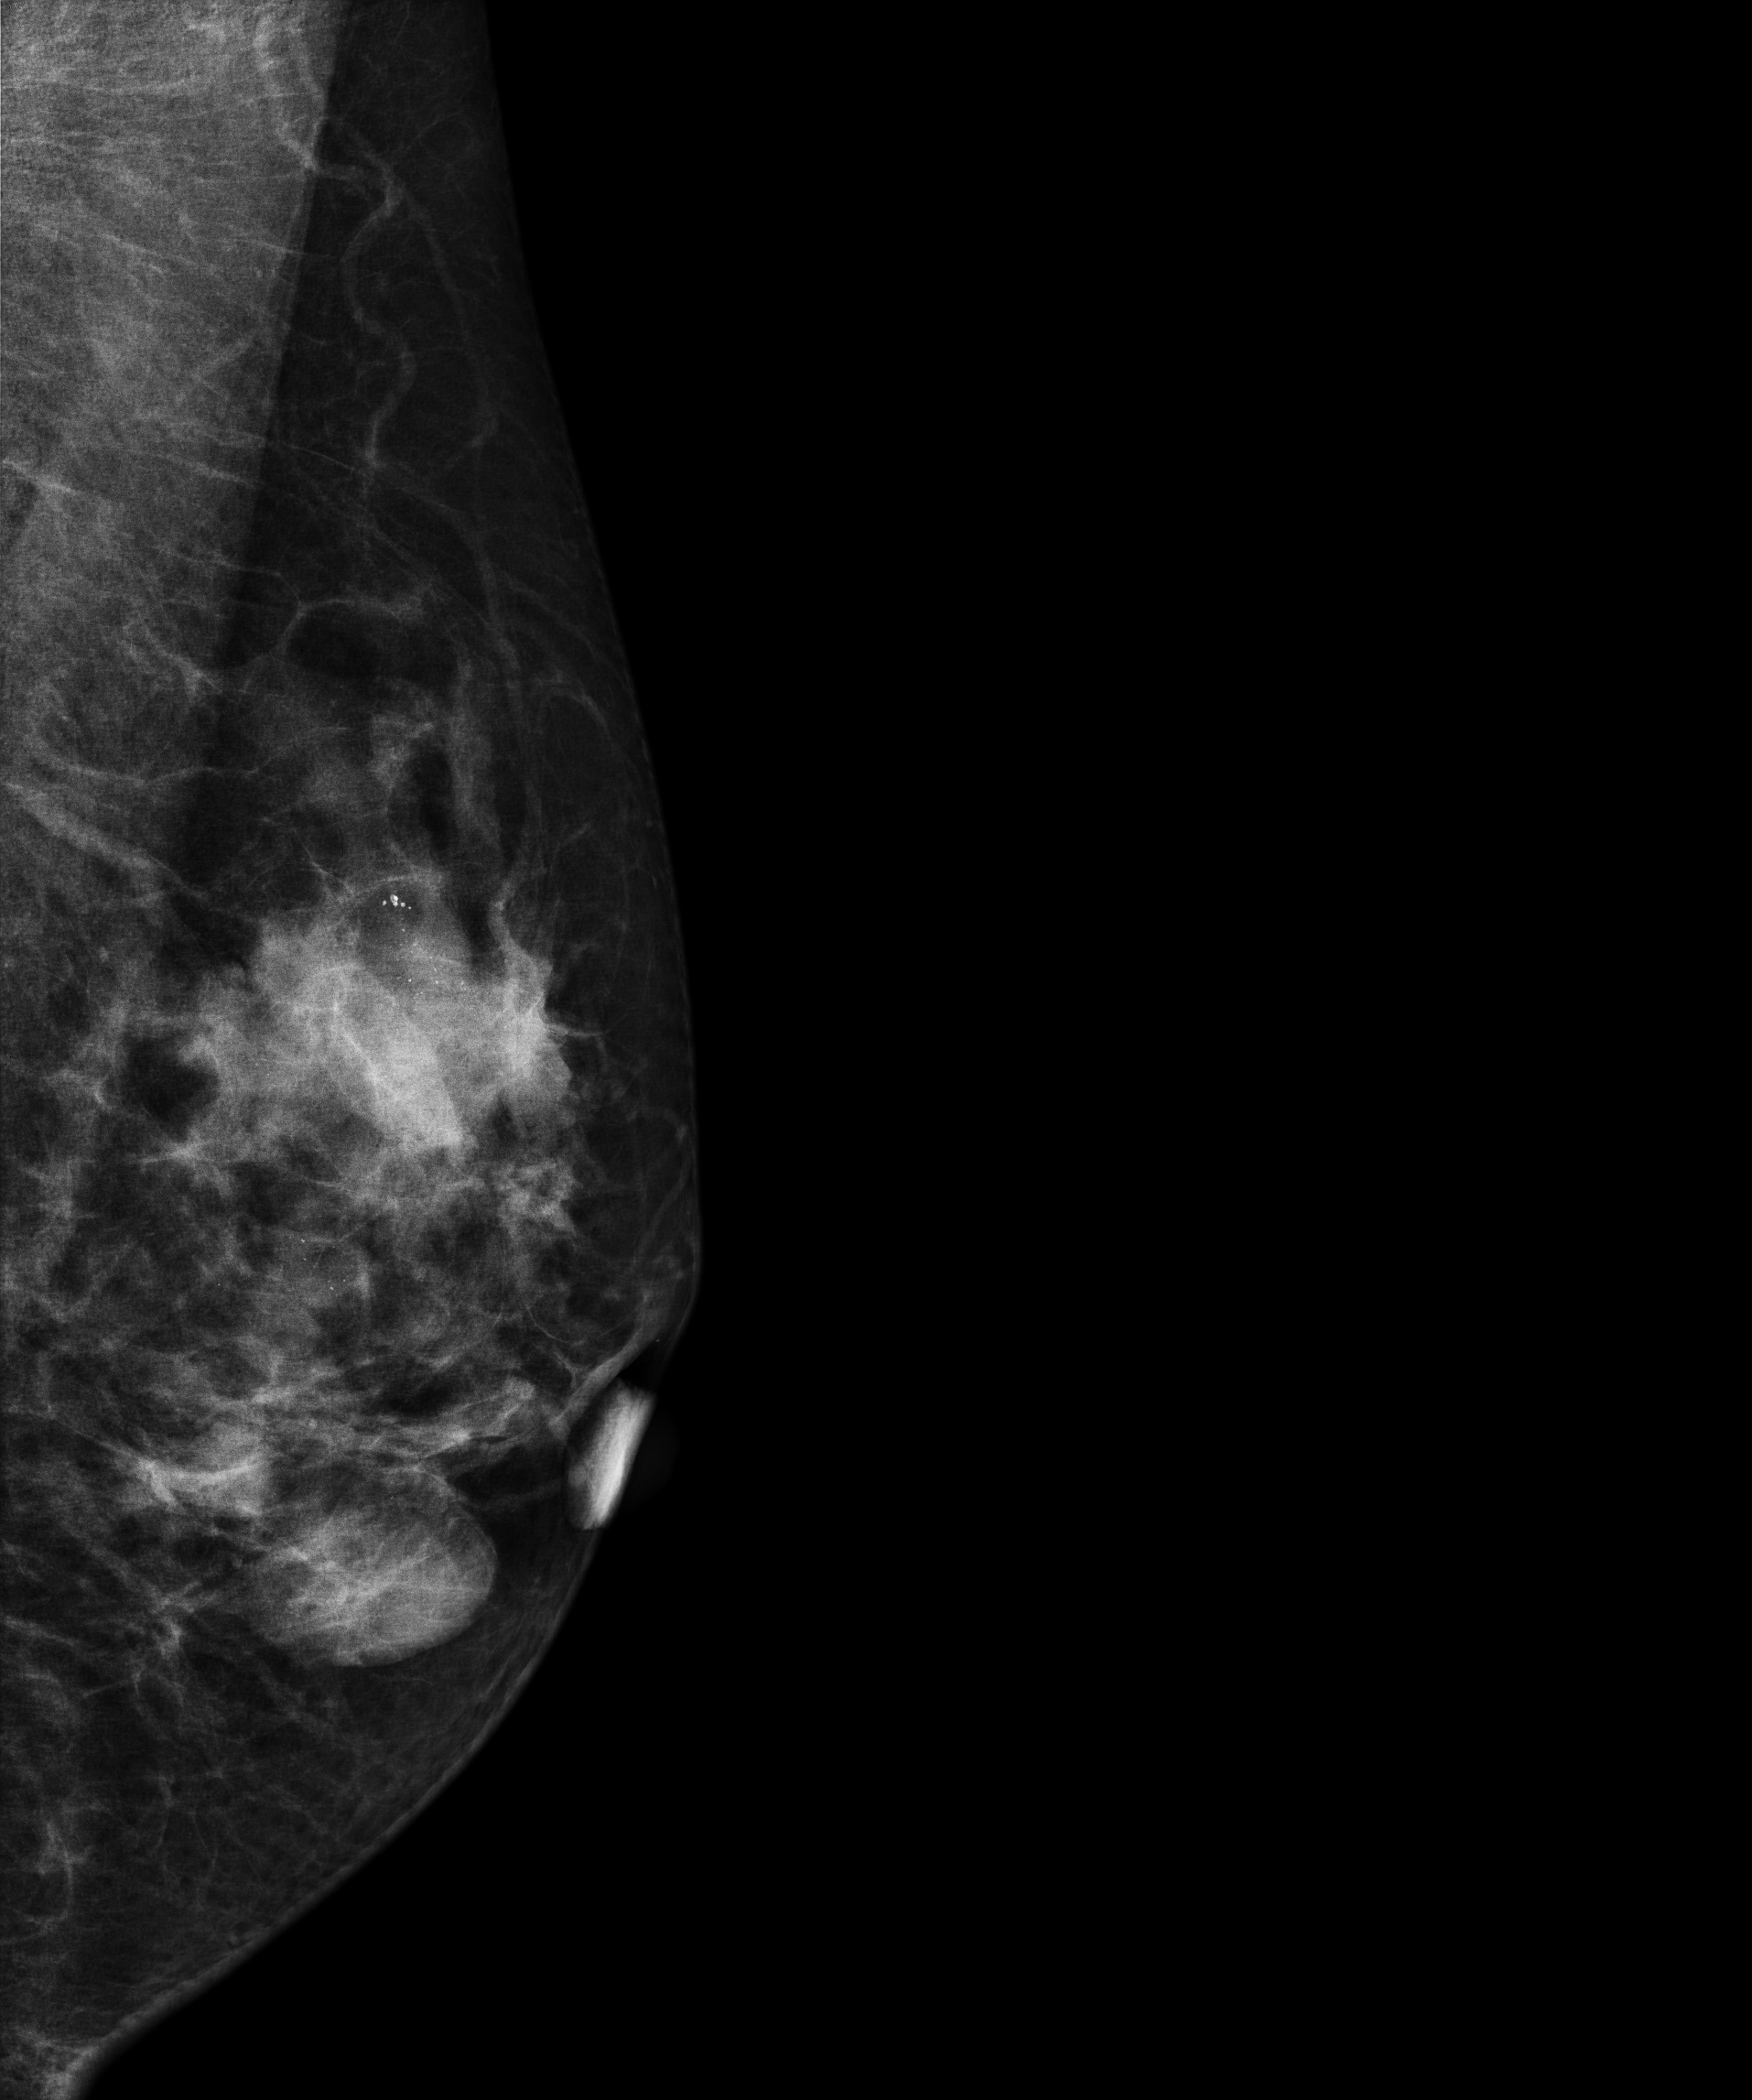
Digital mammography. Left breast, MLO projection. 38-year-old patient.
This breast has a mass and calcifications, biopsy-confirmed malignant.